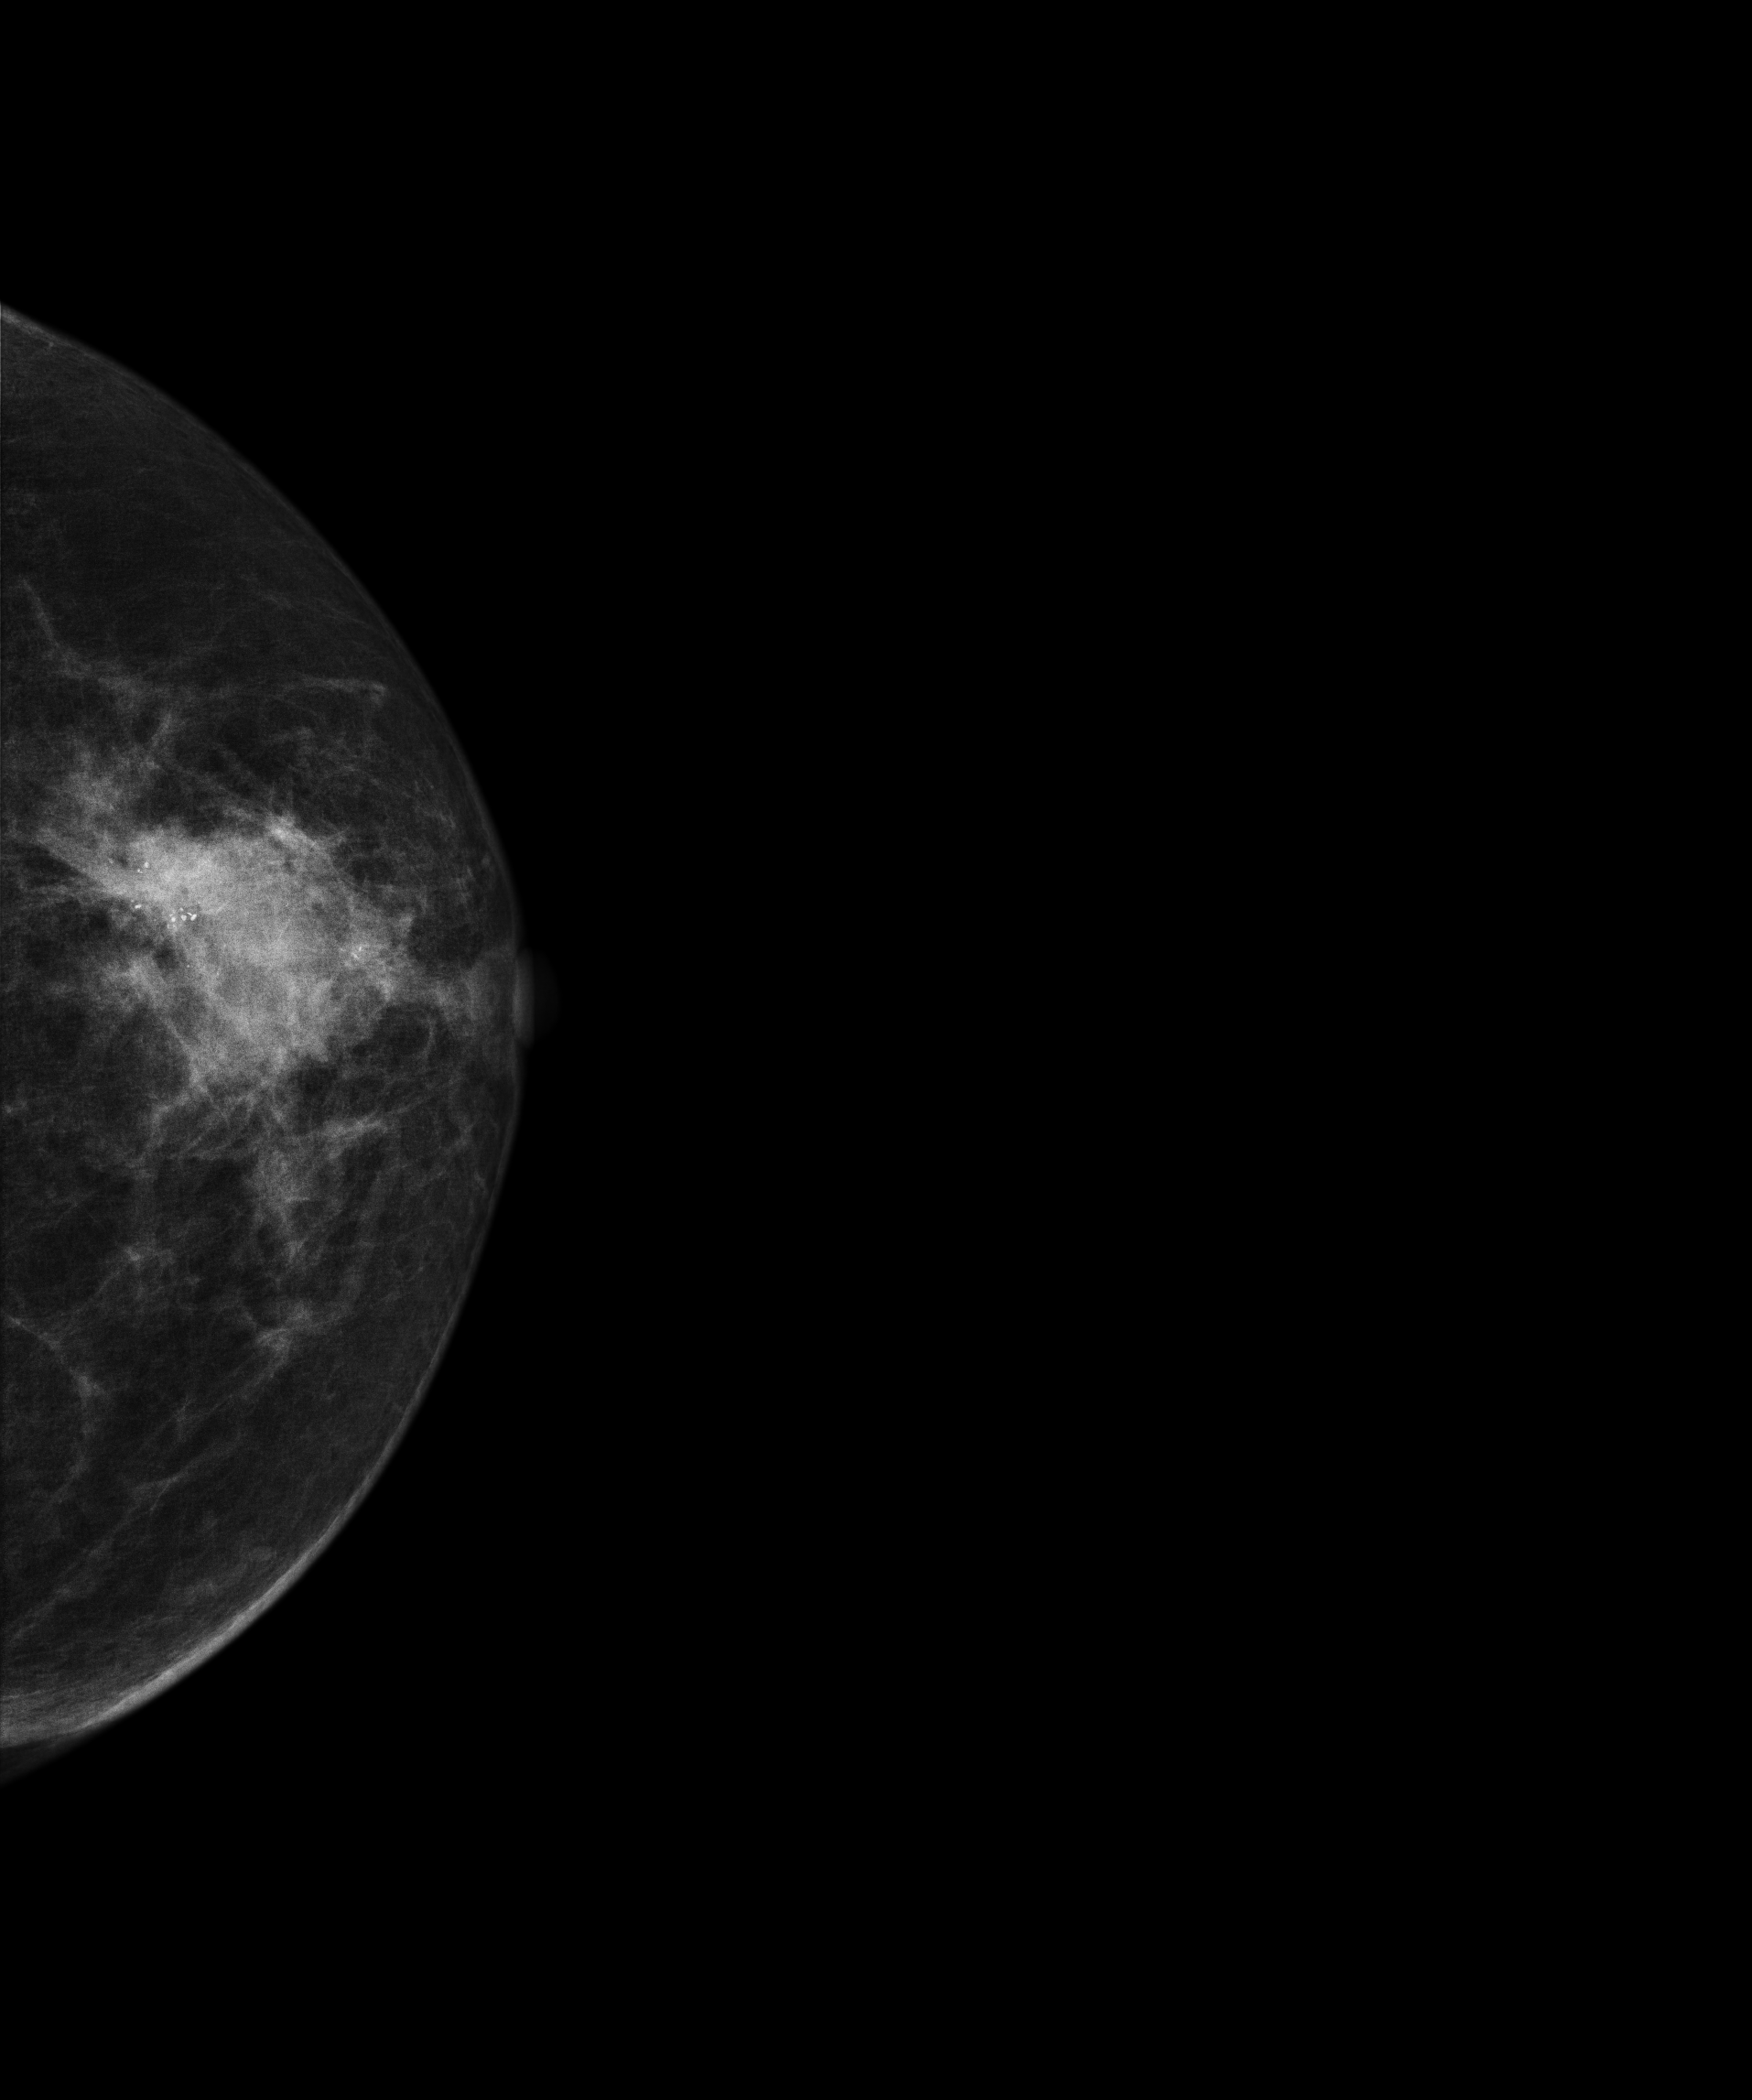
Digital mammography. Left breast, cranio-caudal projection. 71 y/o patient.
This breast has a mass and calcifications, biopsy-confirmed malignant.